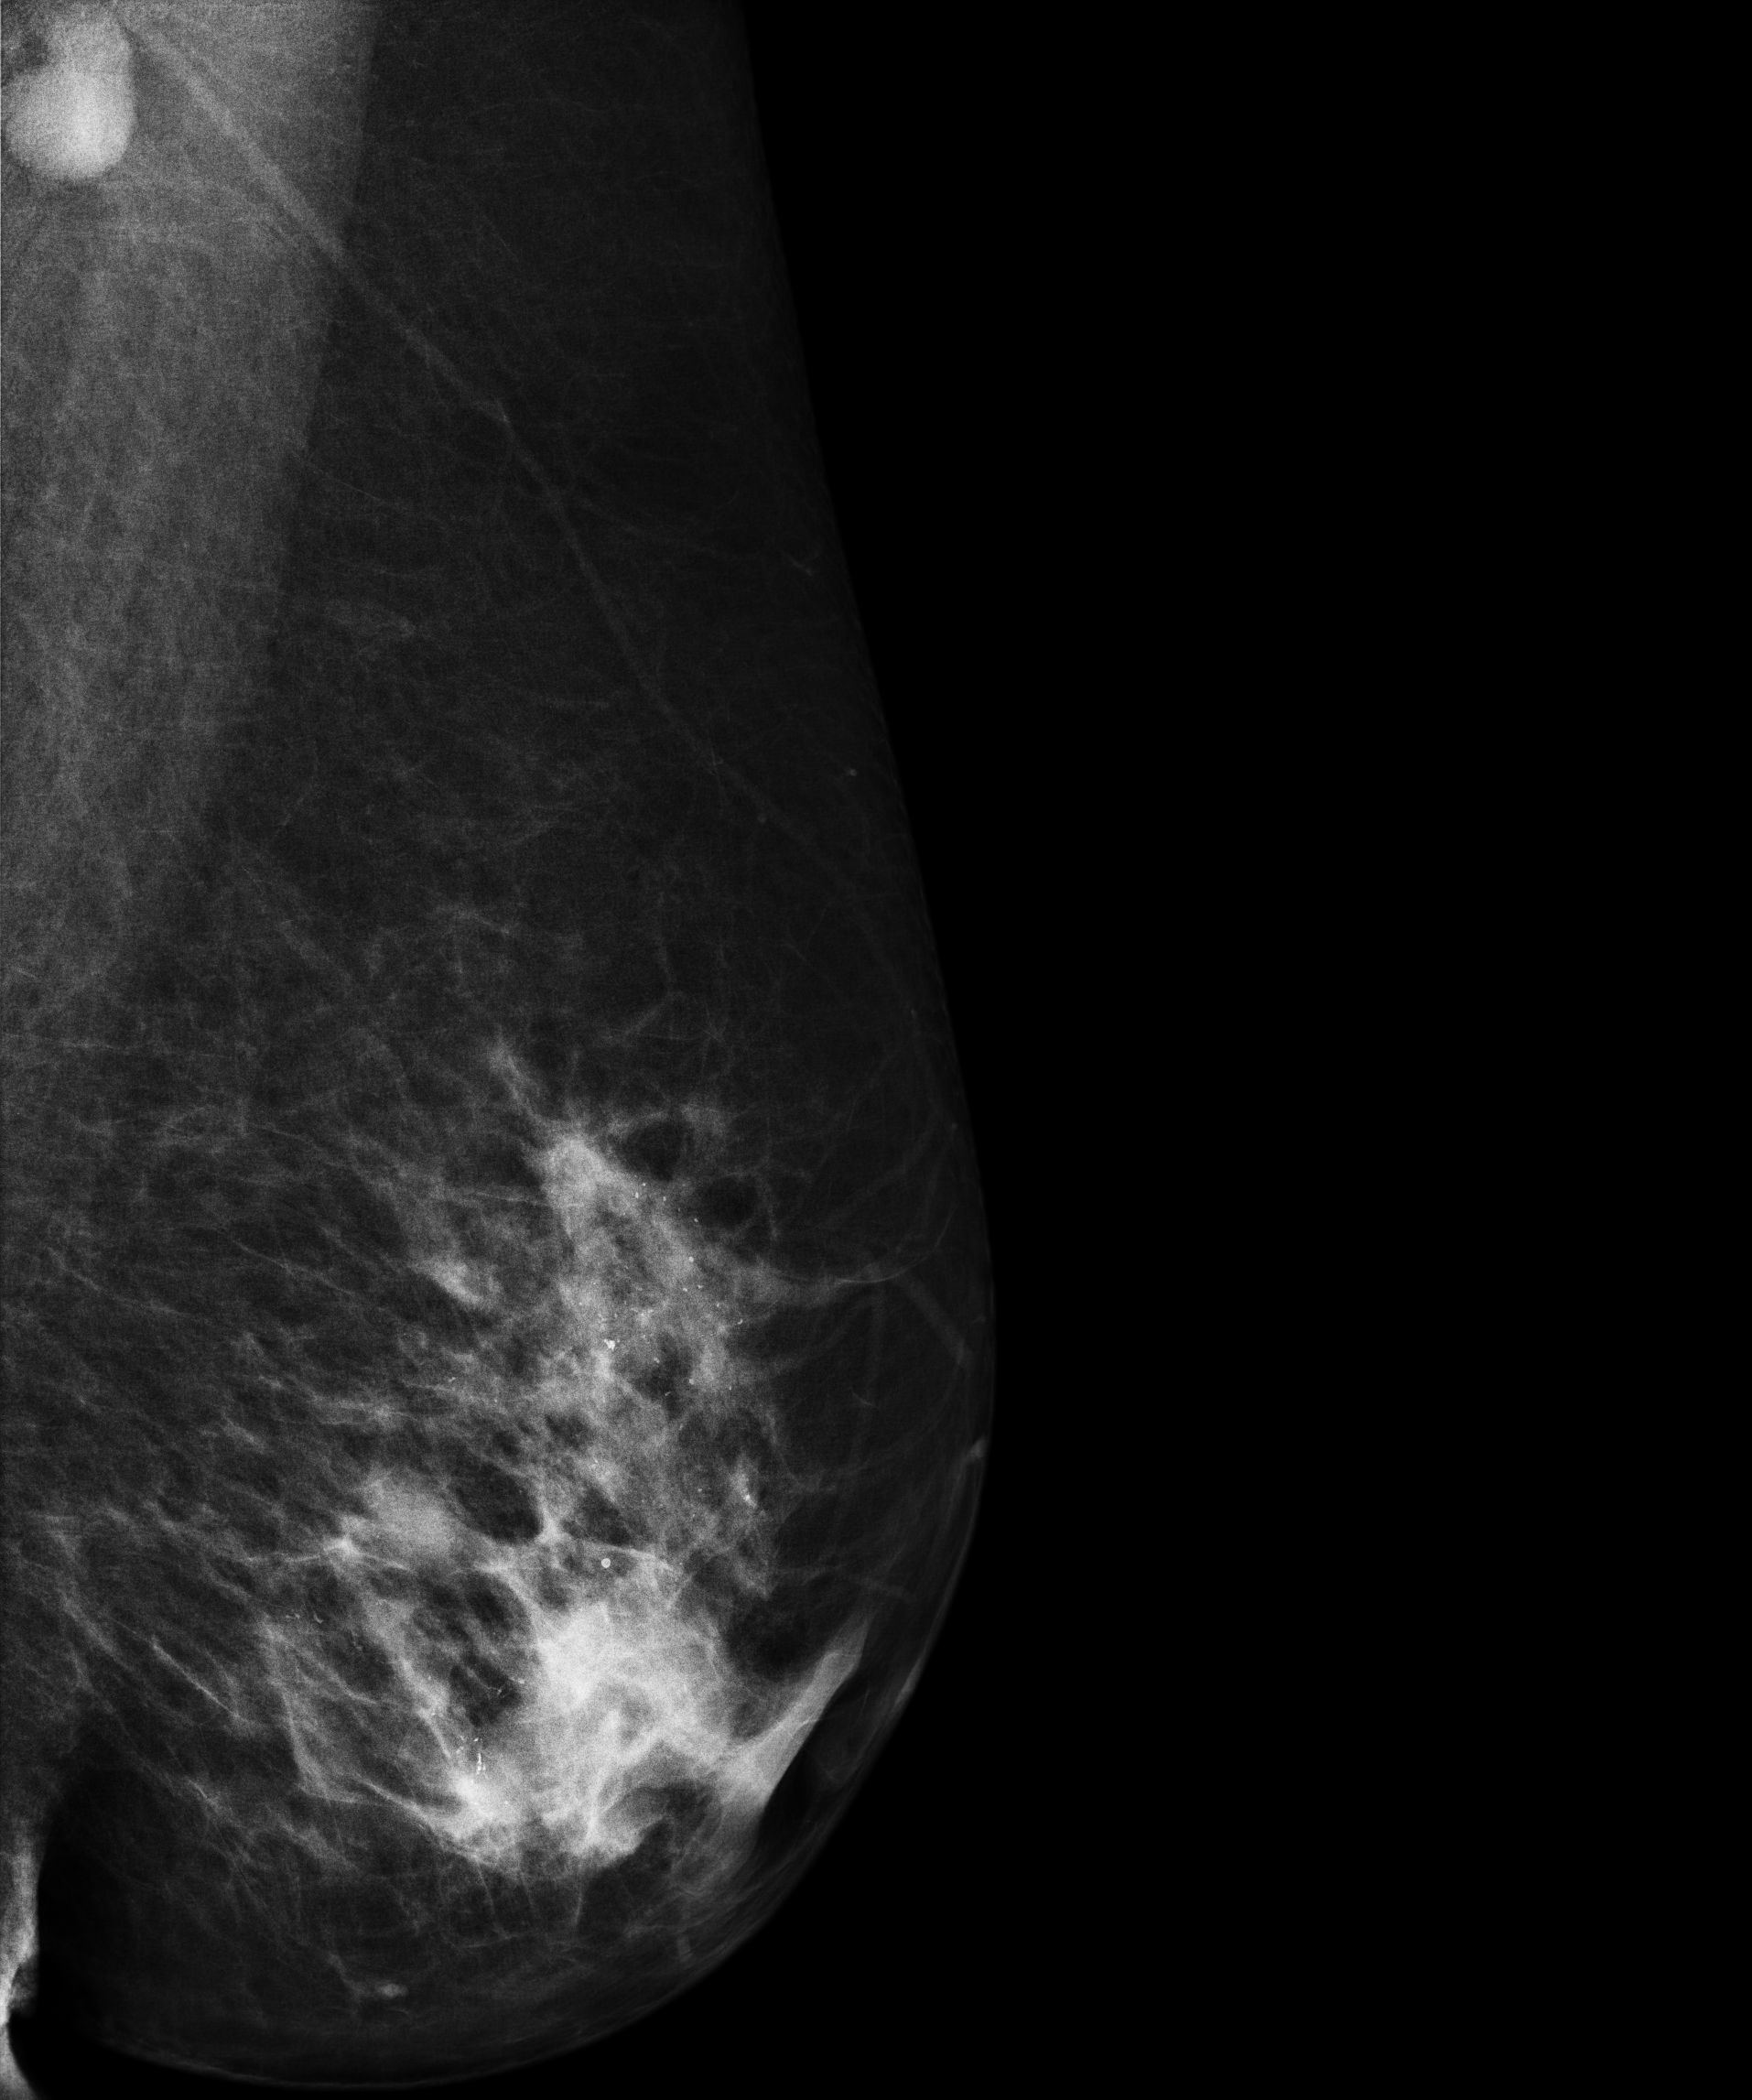
Mammogram, left breast, medio-lateral oblique view. 60-year-old patient.
This breast has a mass and calcifications, histologically confirmed malignant. Molecular subtype: HER2-enriched.